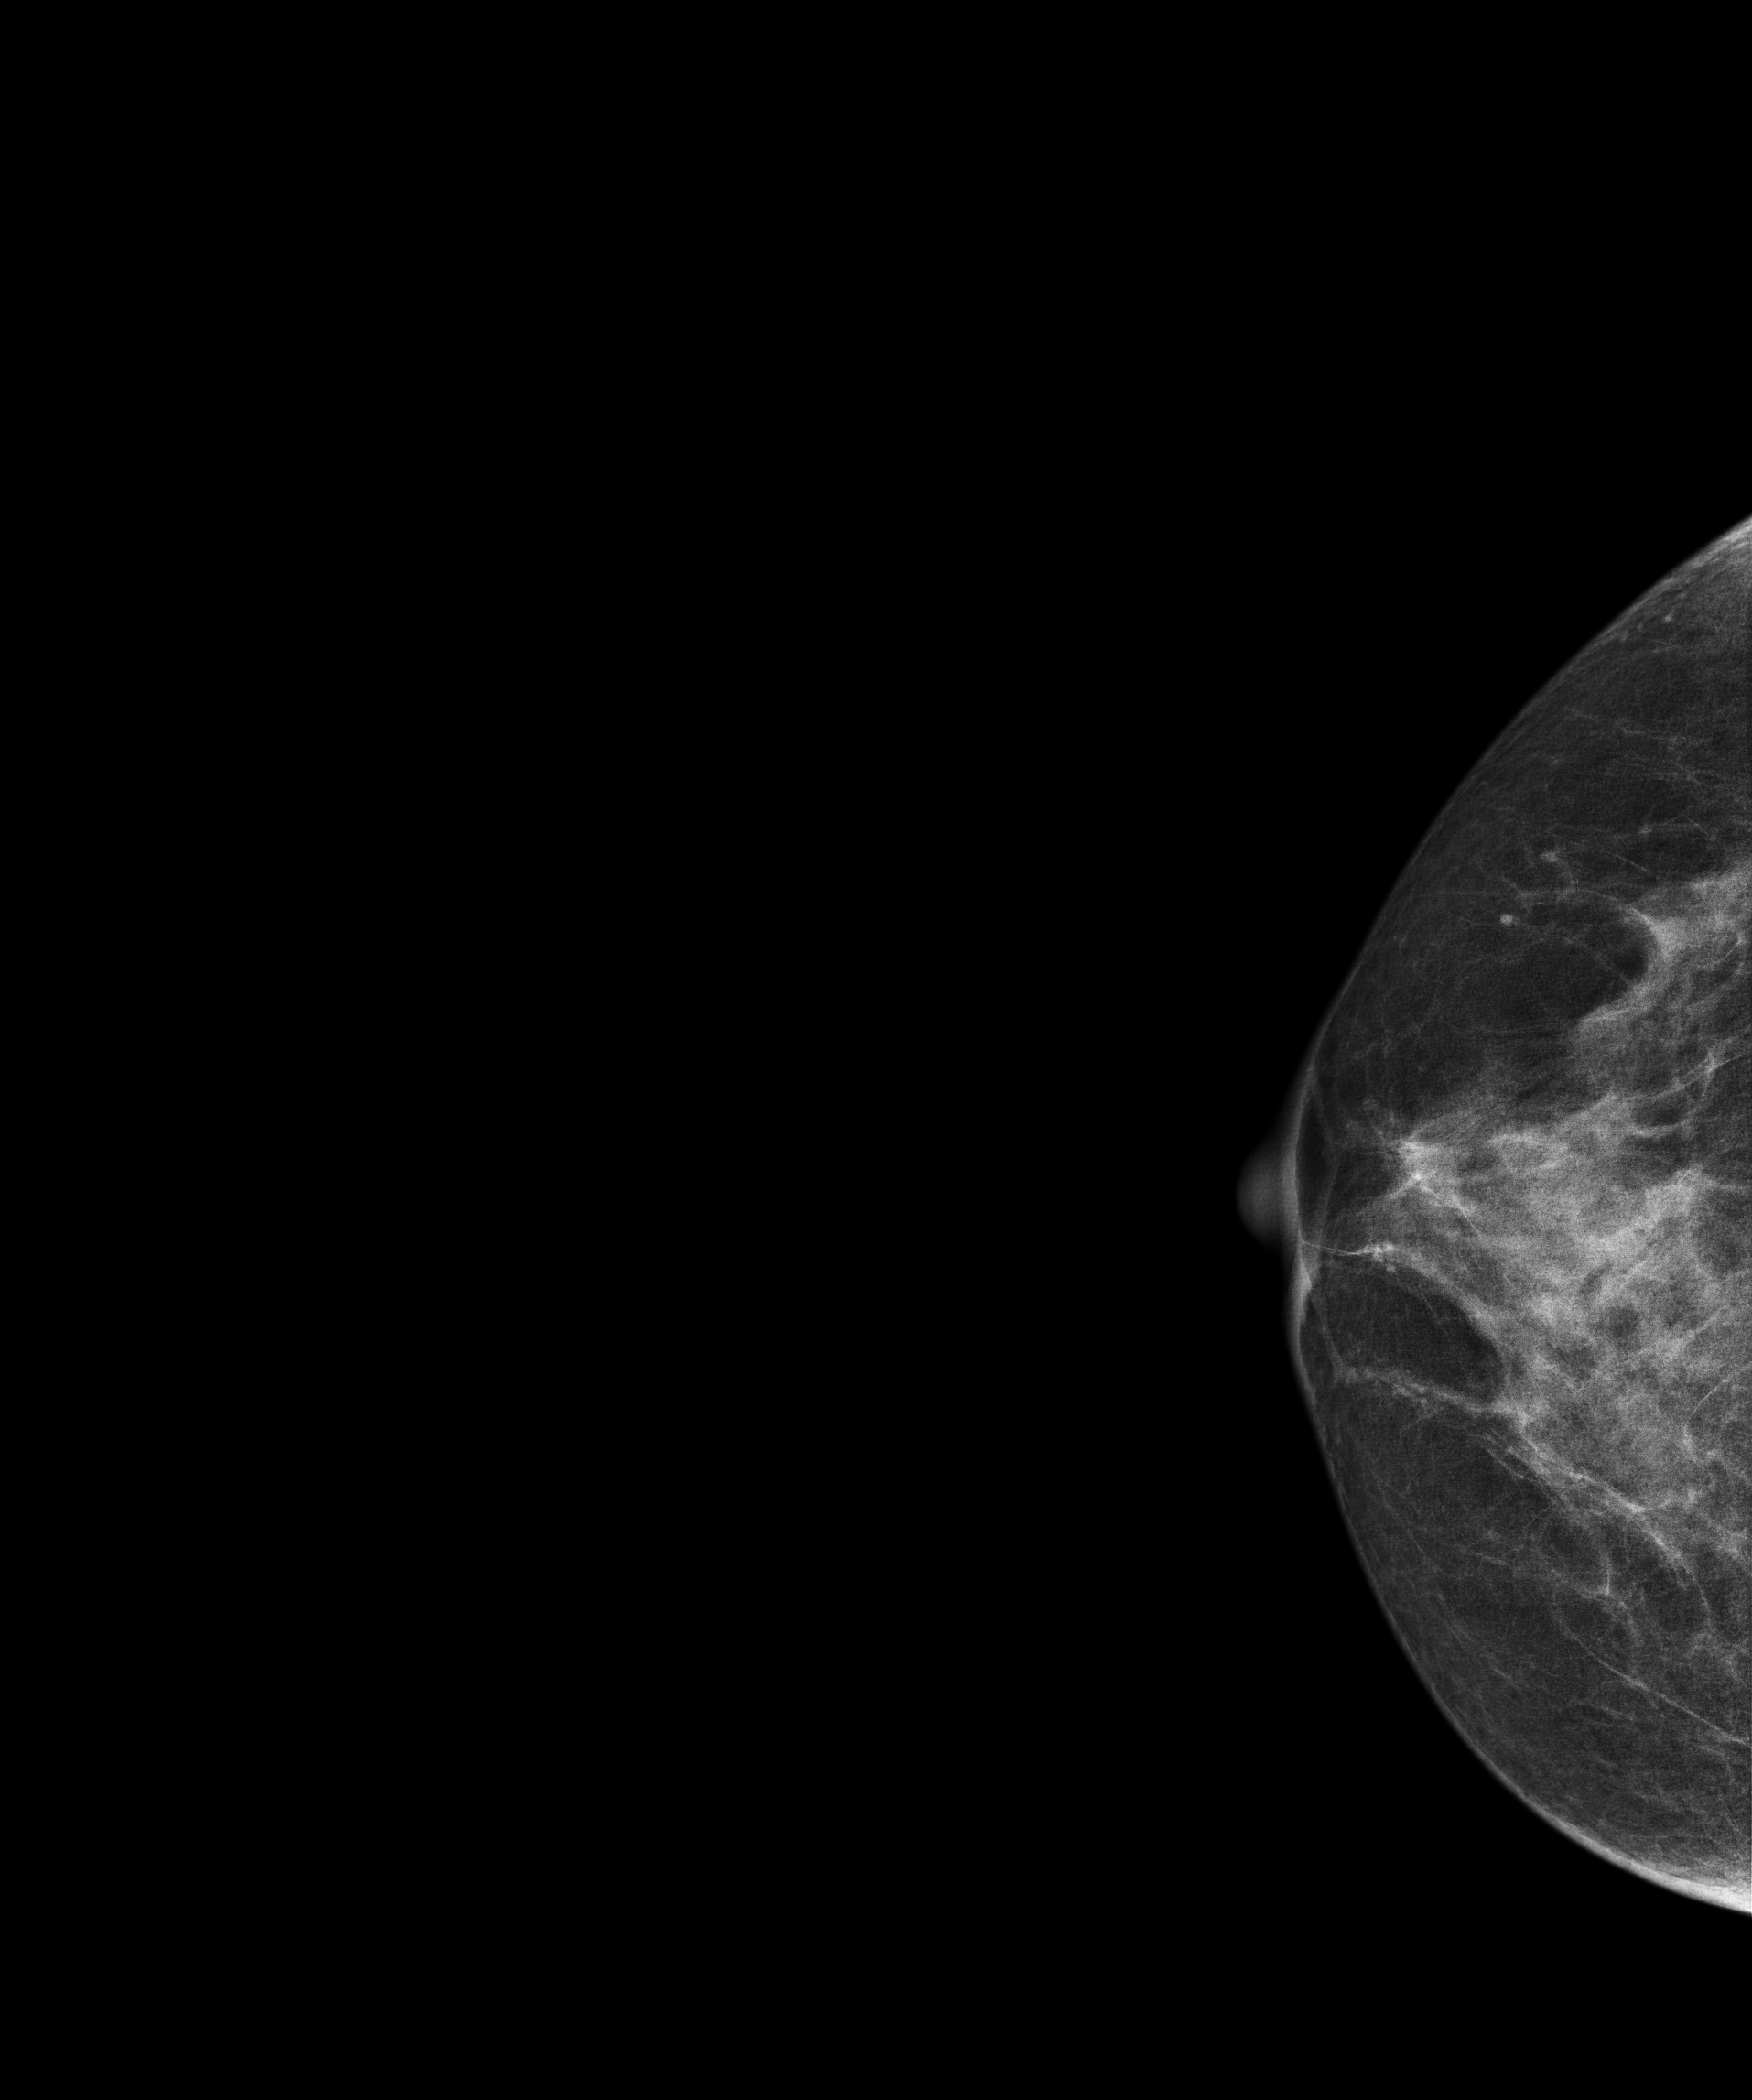
Right-breast mammogram, cranio-caudal. 52 y/o patient.
Contralateral breast — no documented abnormality on this side.